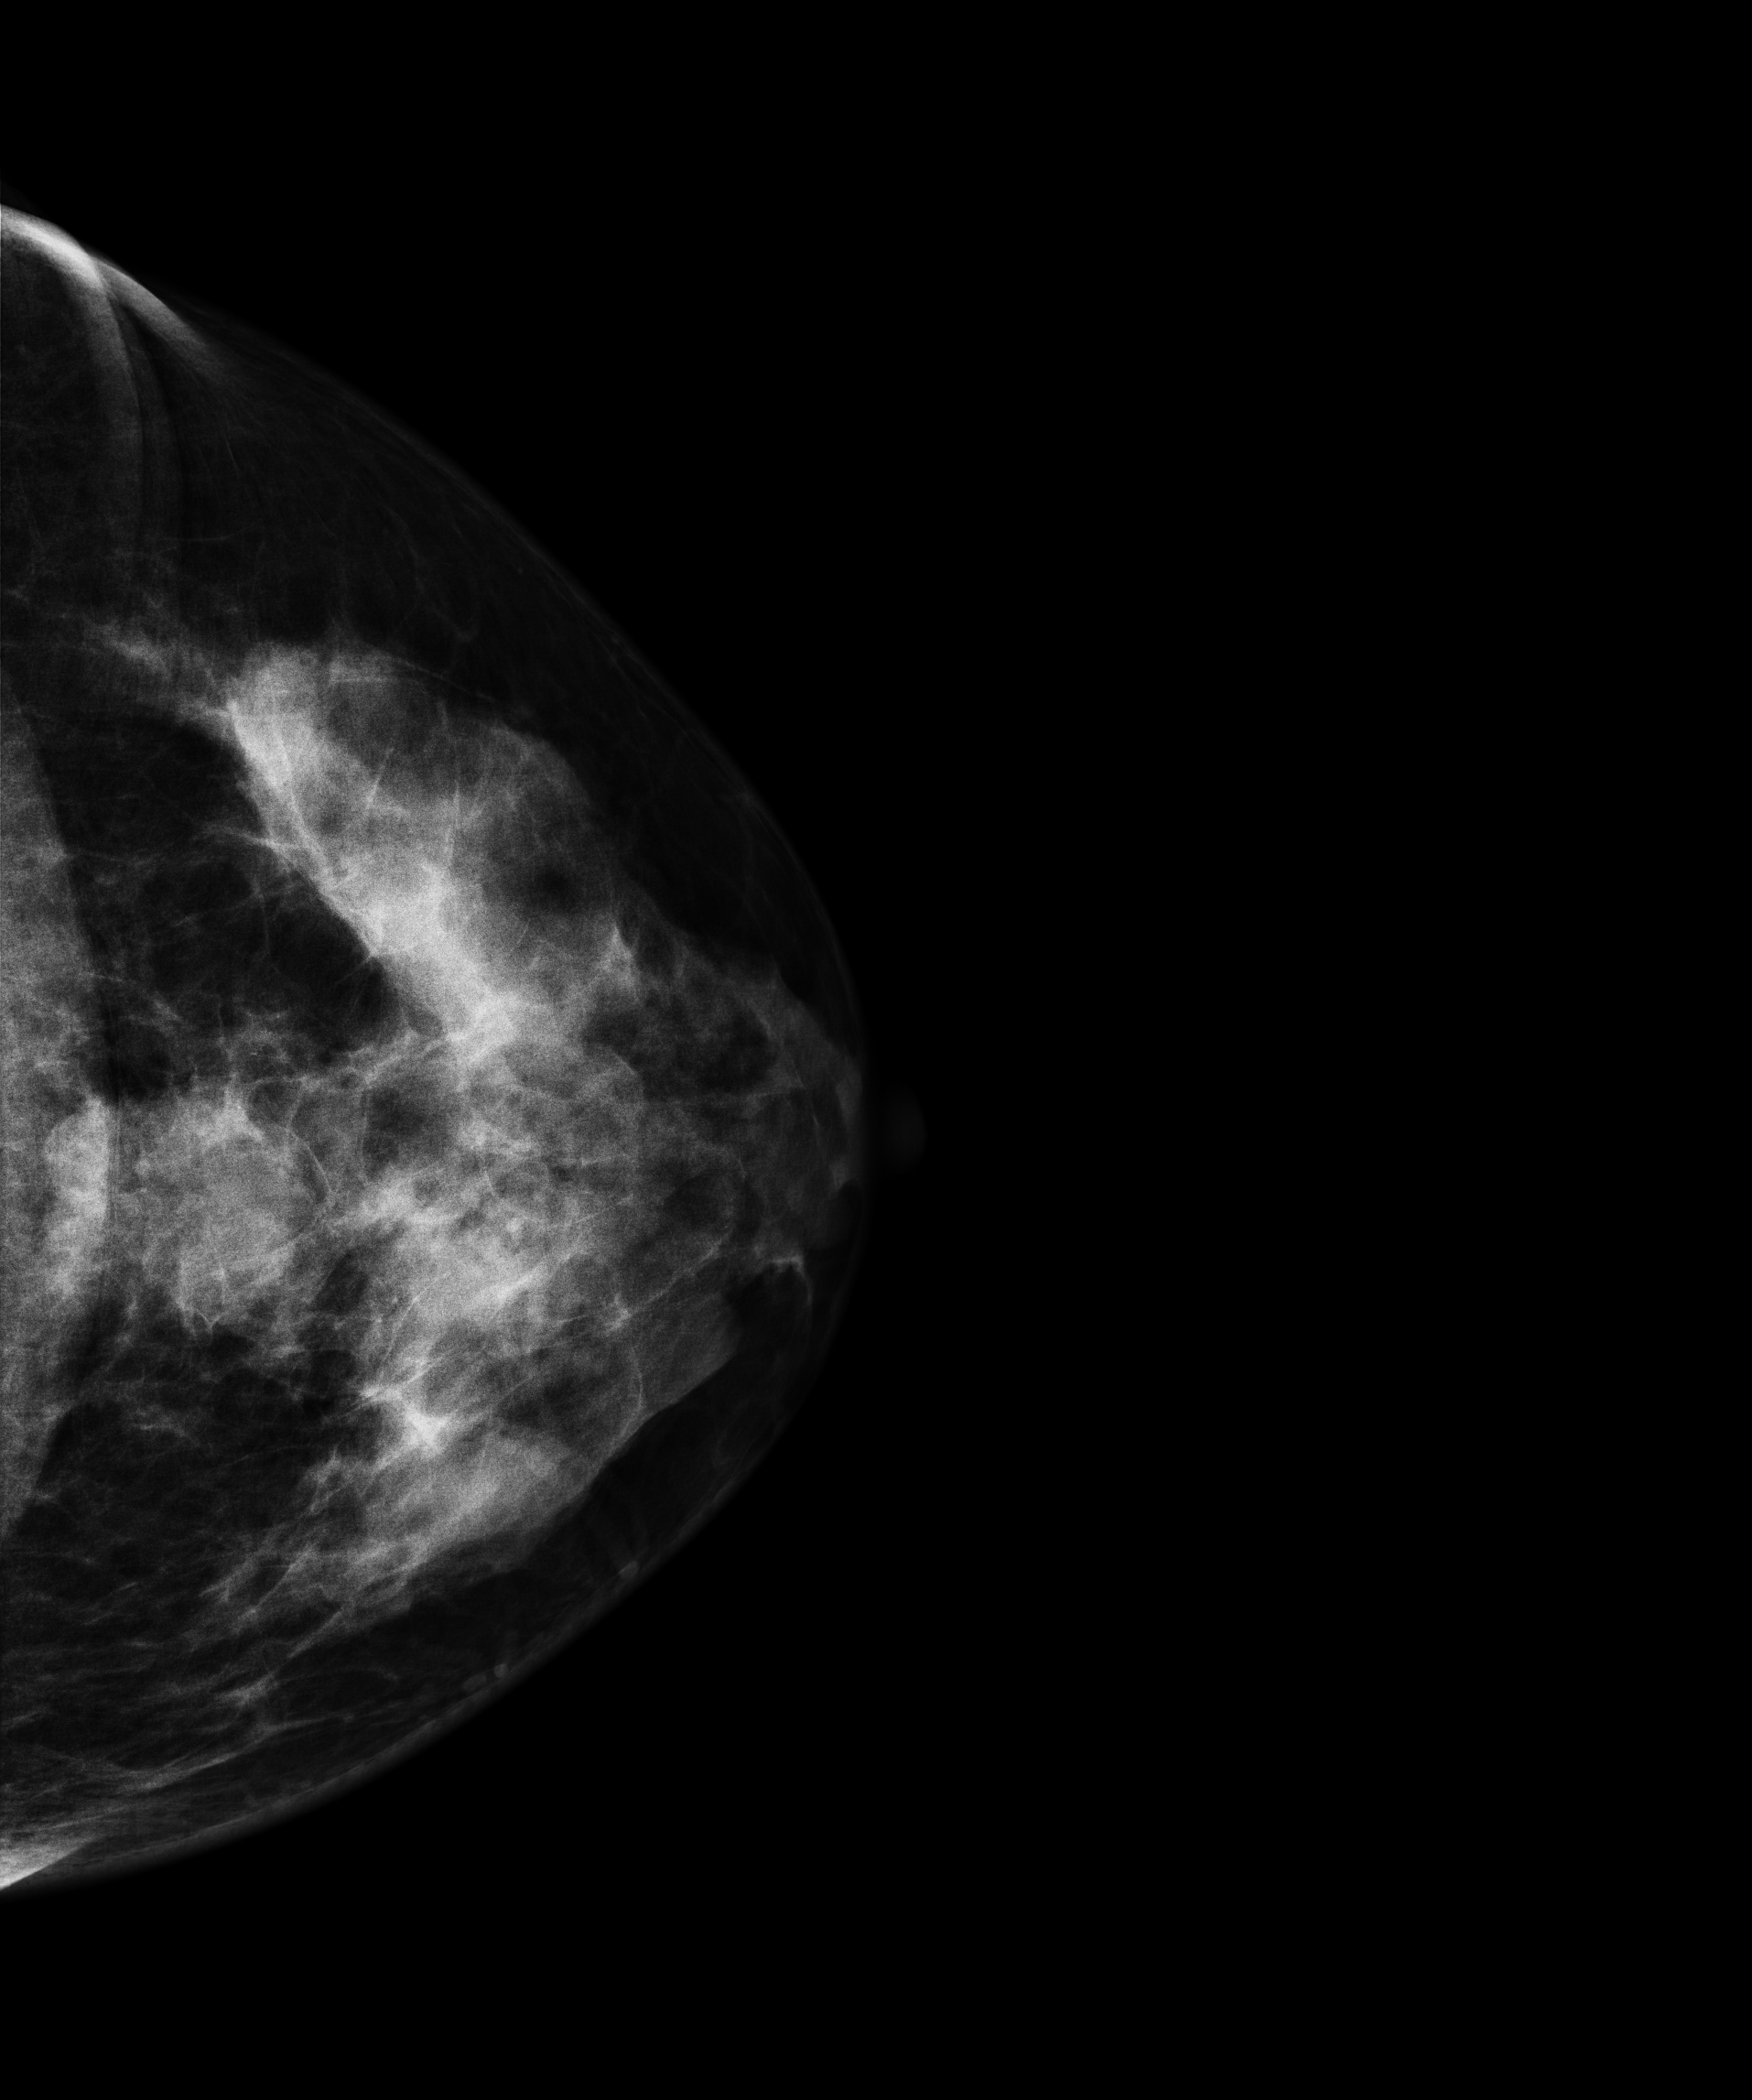
Left-breast mammogram, cranio-caudal. 49-year-old patient.
This breast has a mass, pathology-confirmed malignant. Molecular subtype: HER2-enriched.